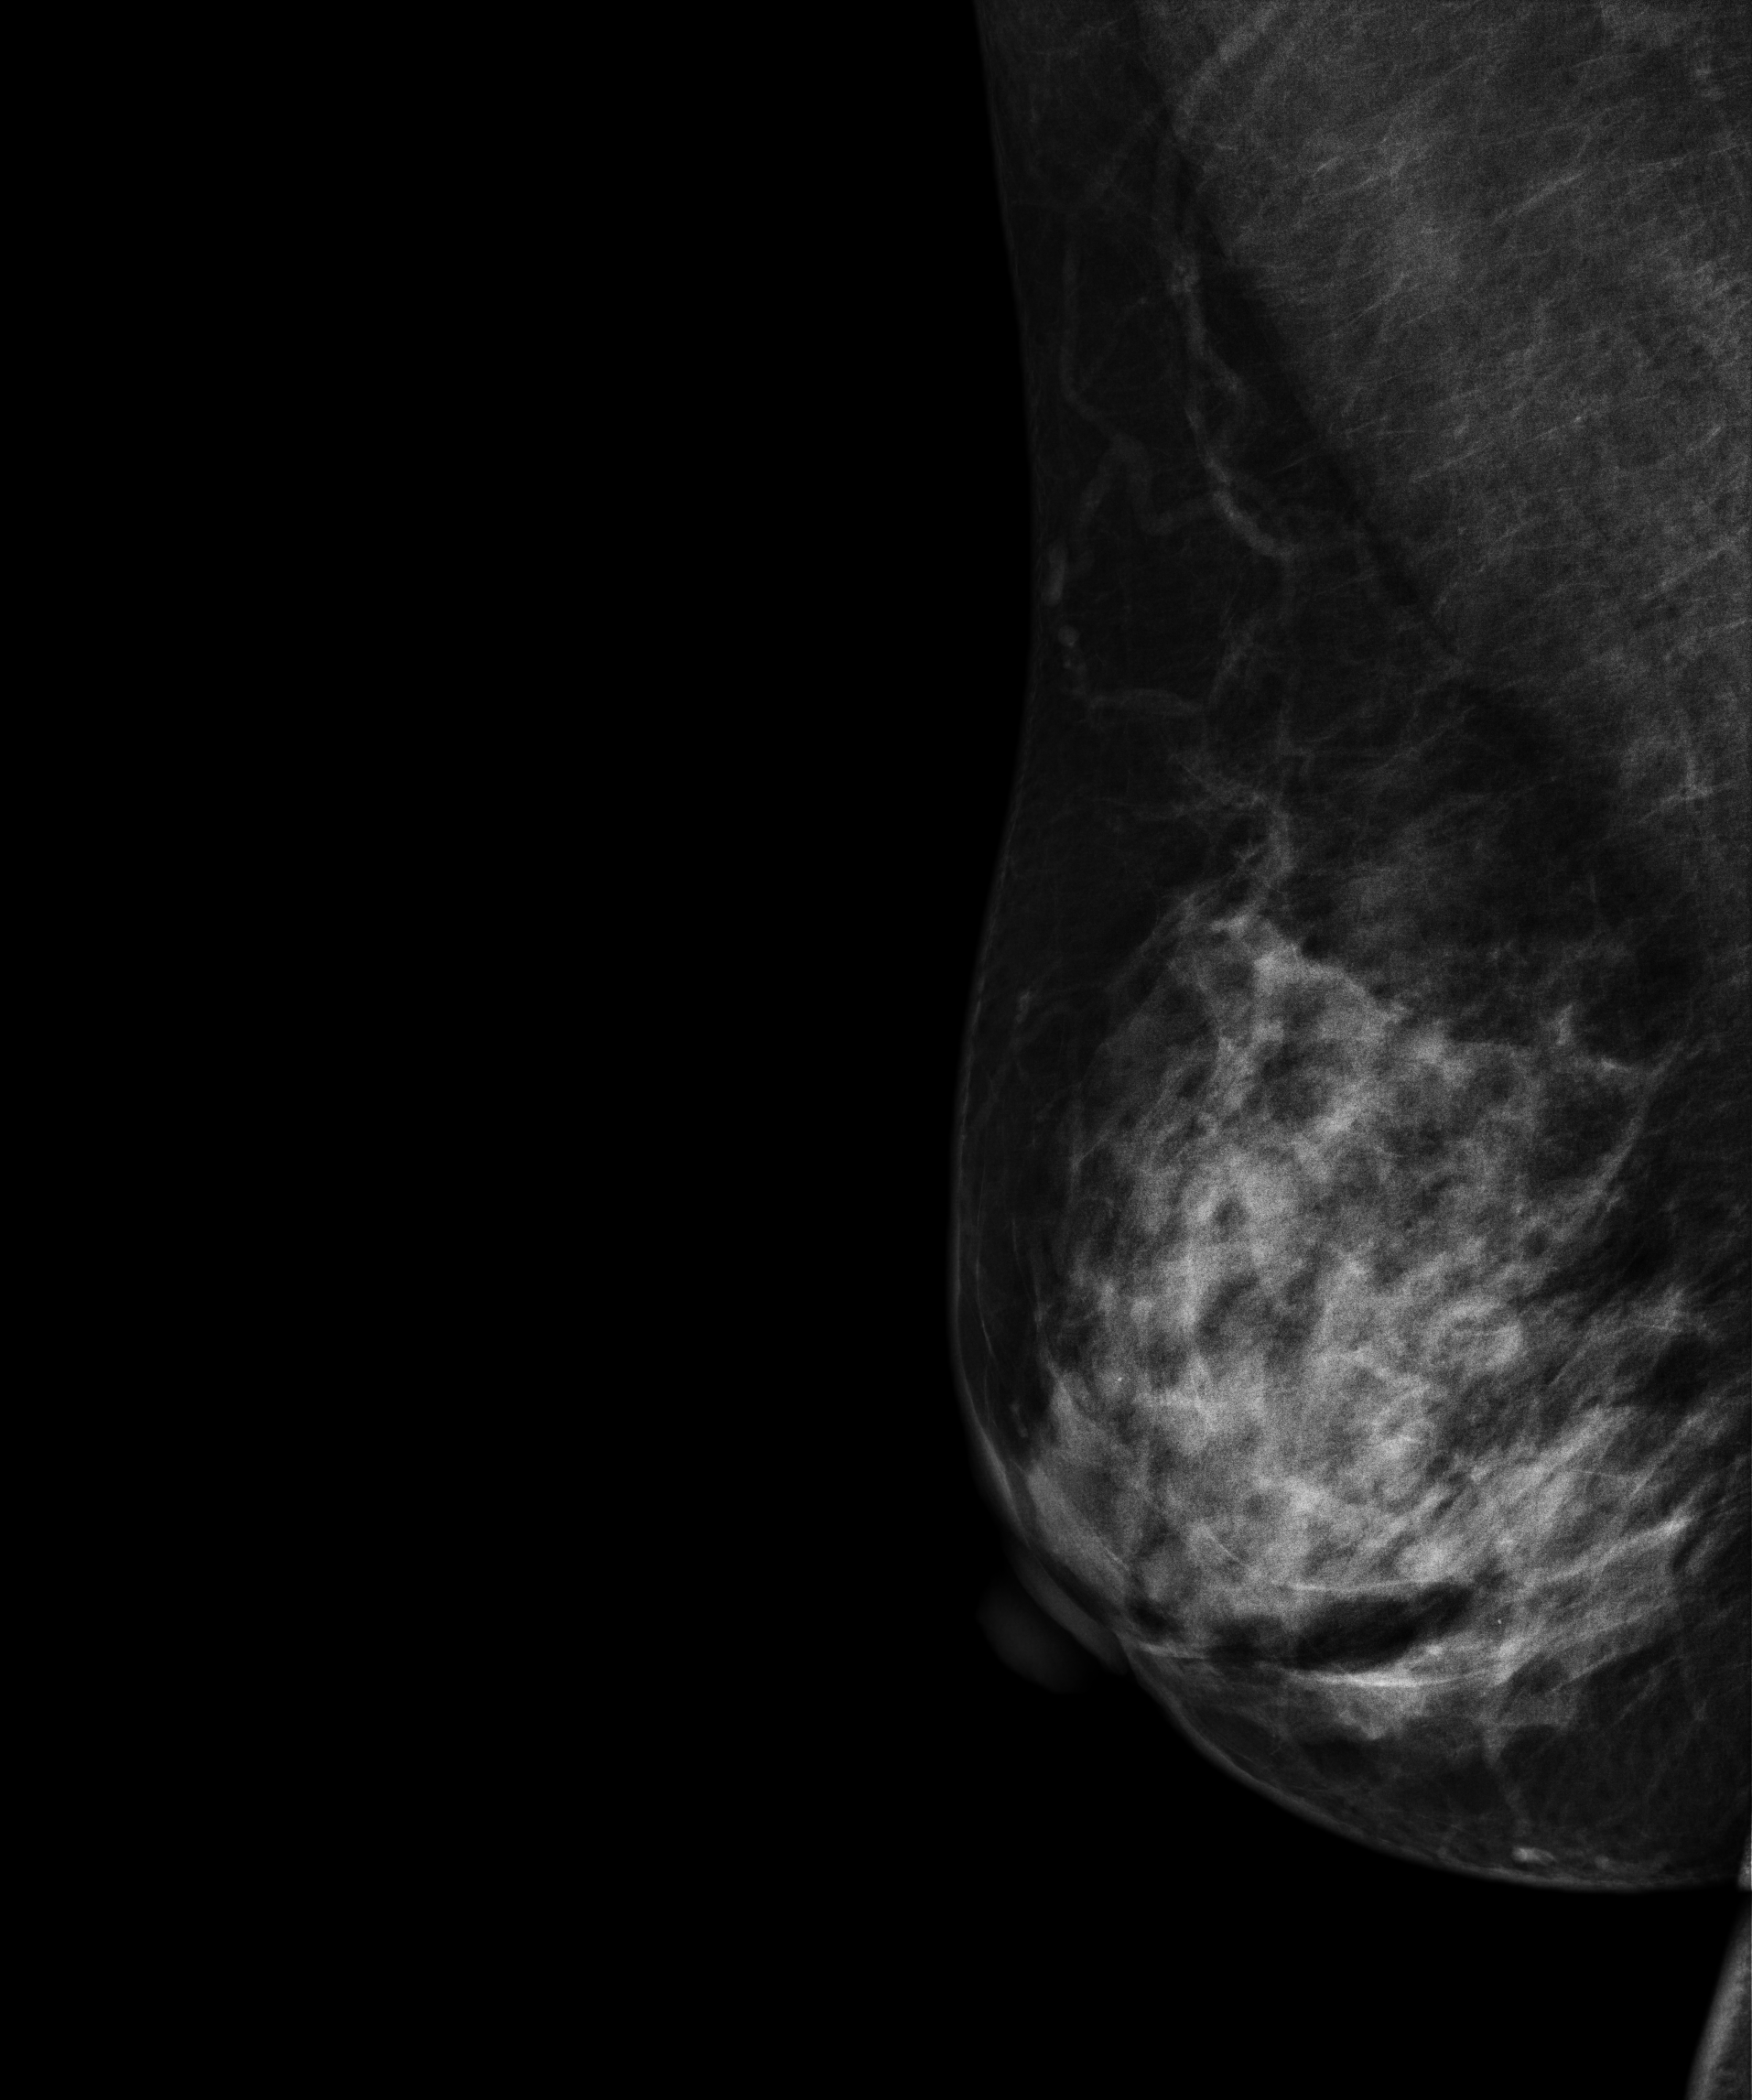
Mammogram — right MLO. Patient age 49.
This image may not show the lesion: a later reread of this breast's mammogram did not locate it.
This breast has a mass and calcifications, biopsy-confirmed malignant. Molecular subtype: luminal B.